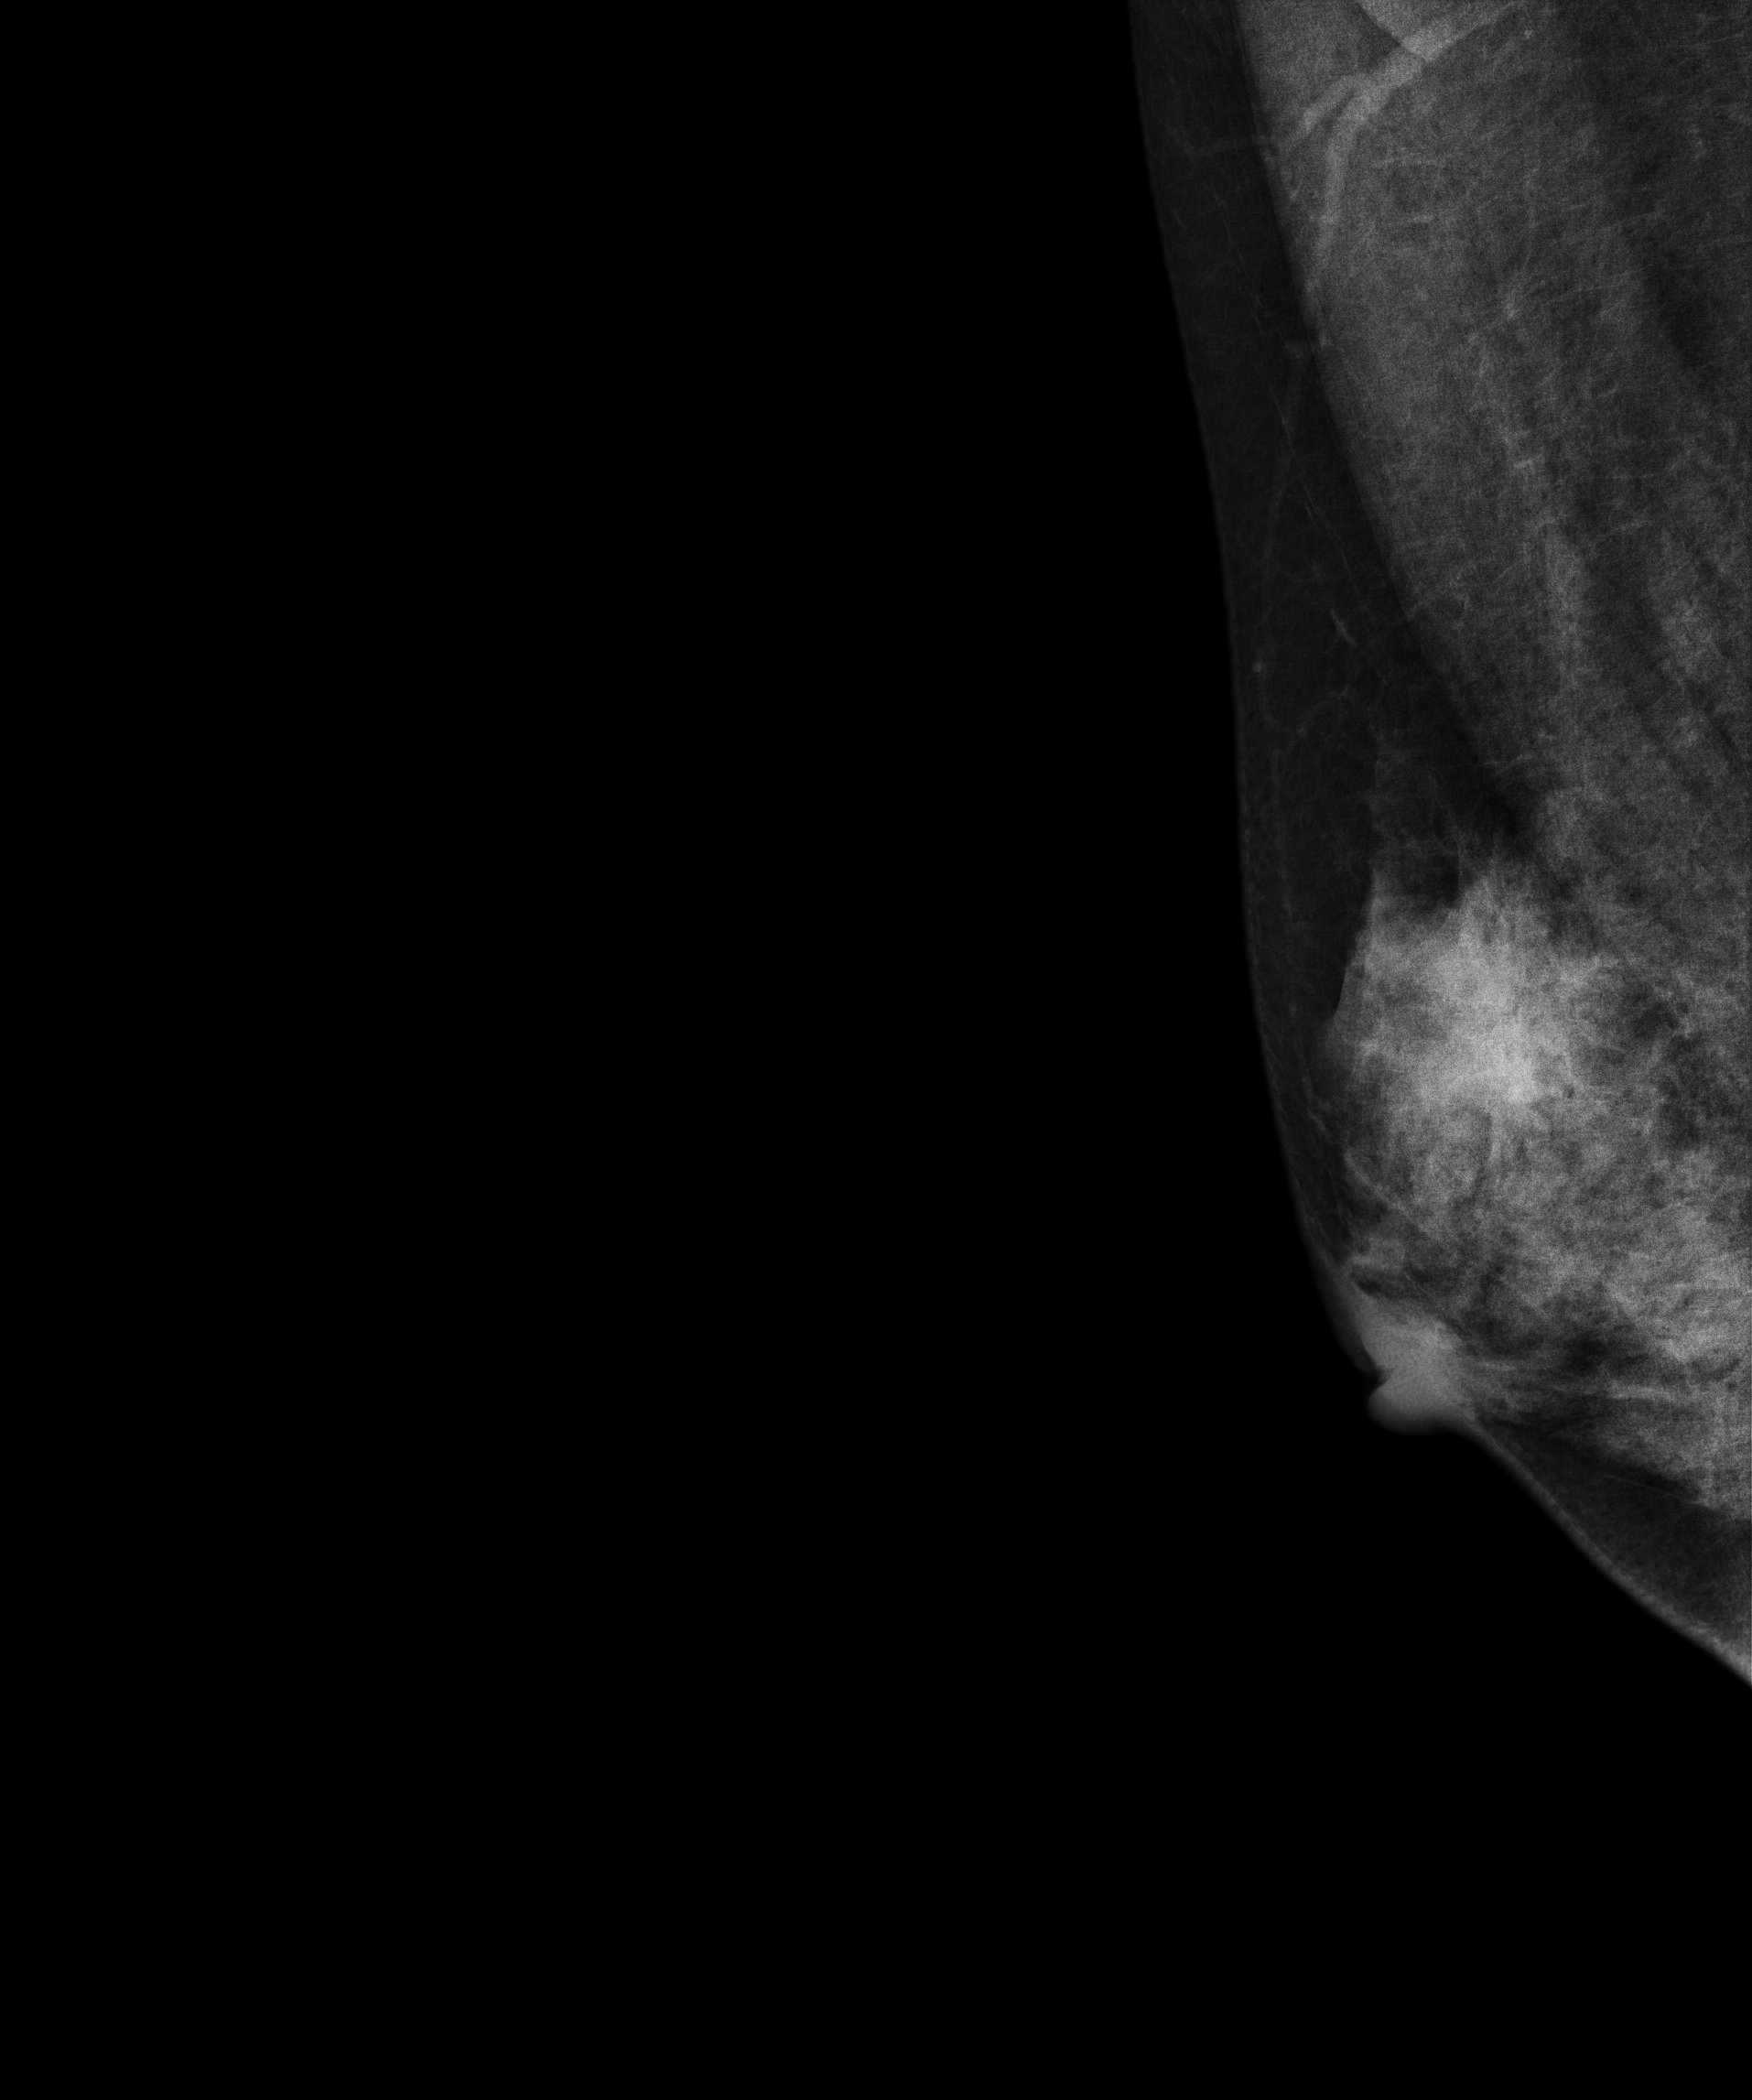
MLO mammogram of the right breast. 45 y/o patient.
This breast has a mass, pathology-confirmed malignant.